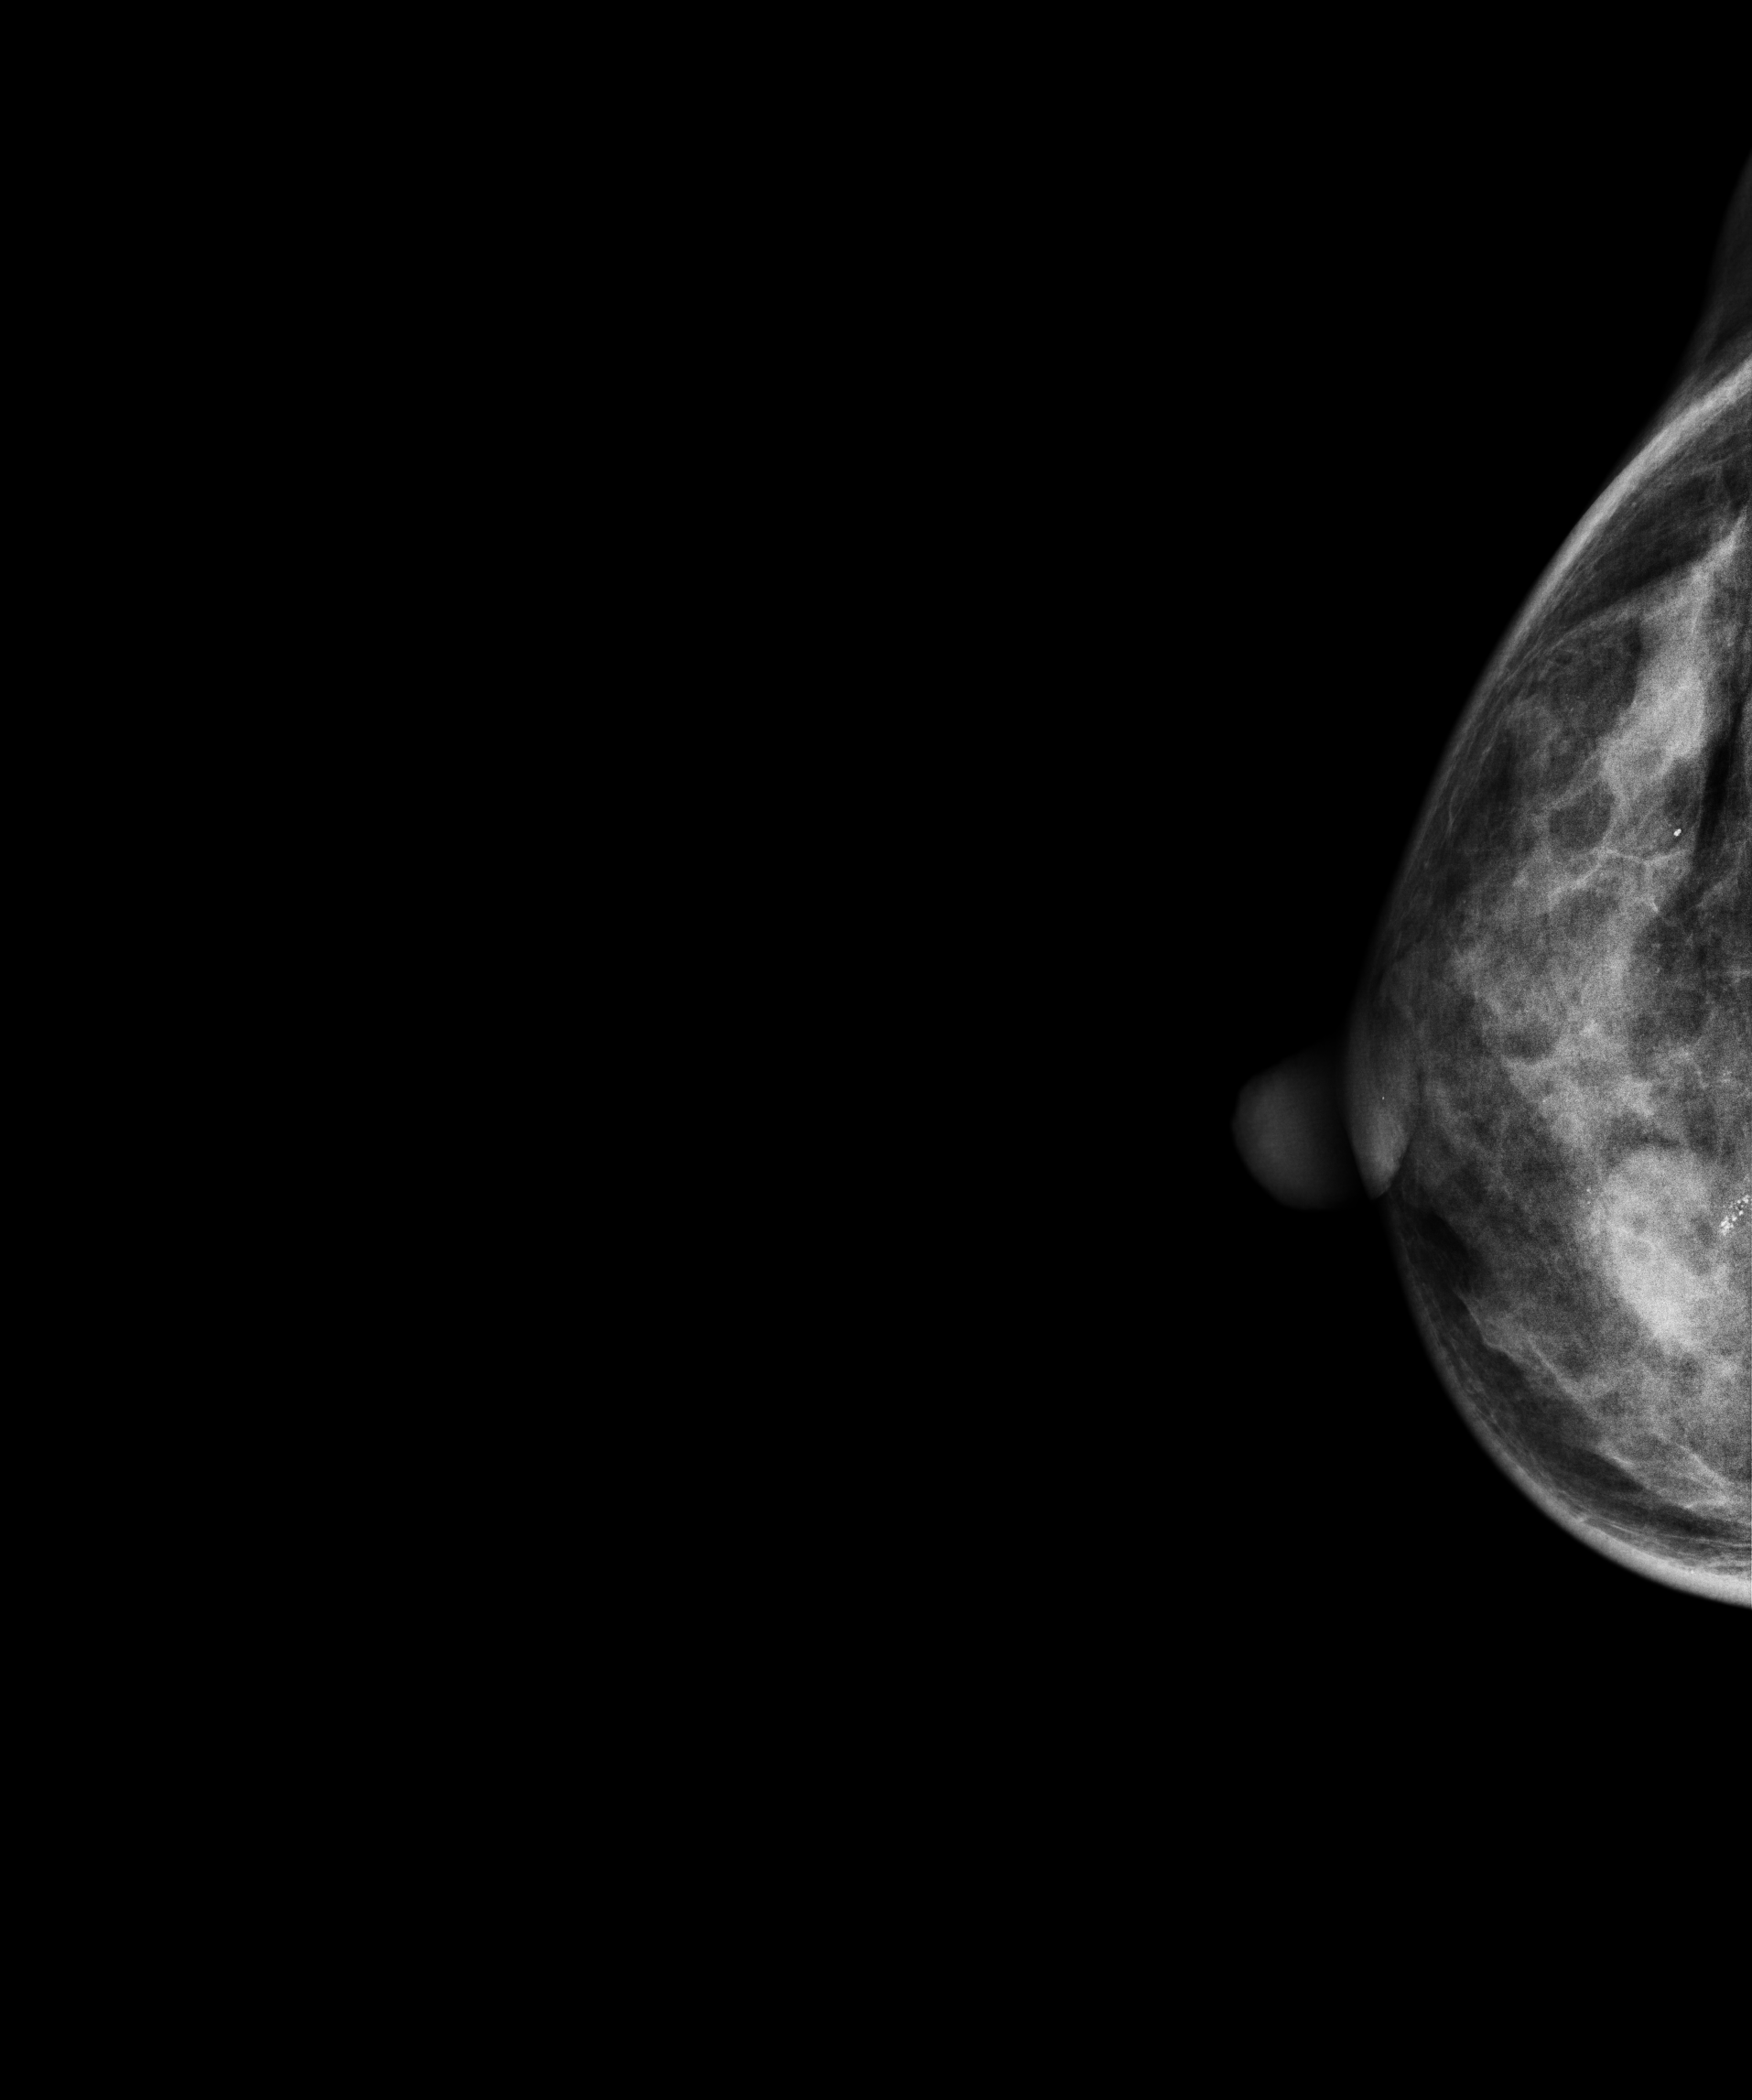
Mammogram, right breast, CC view. 49 y/o patient.
This breast has a mass and calcifications, histologically confirmed malignant. Molecular subtype: luminal B.